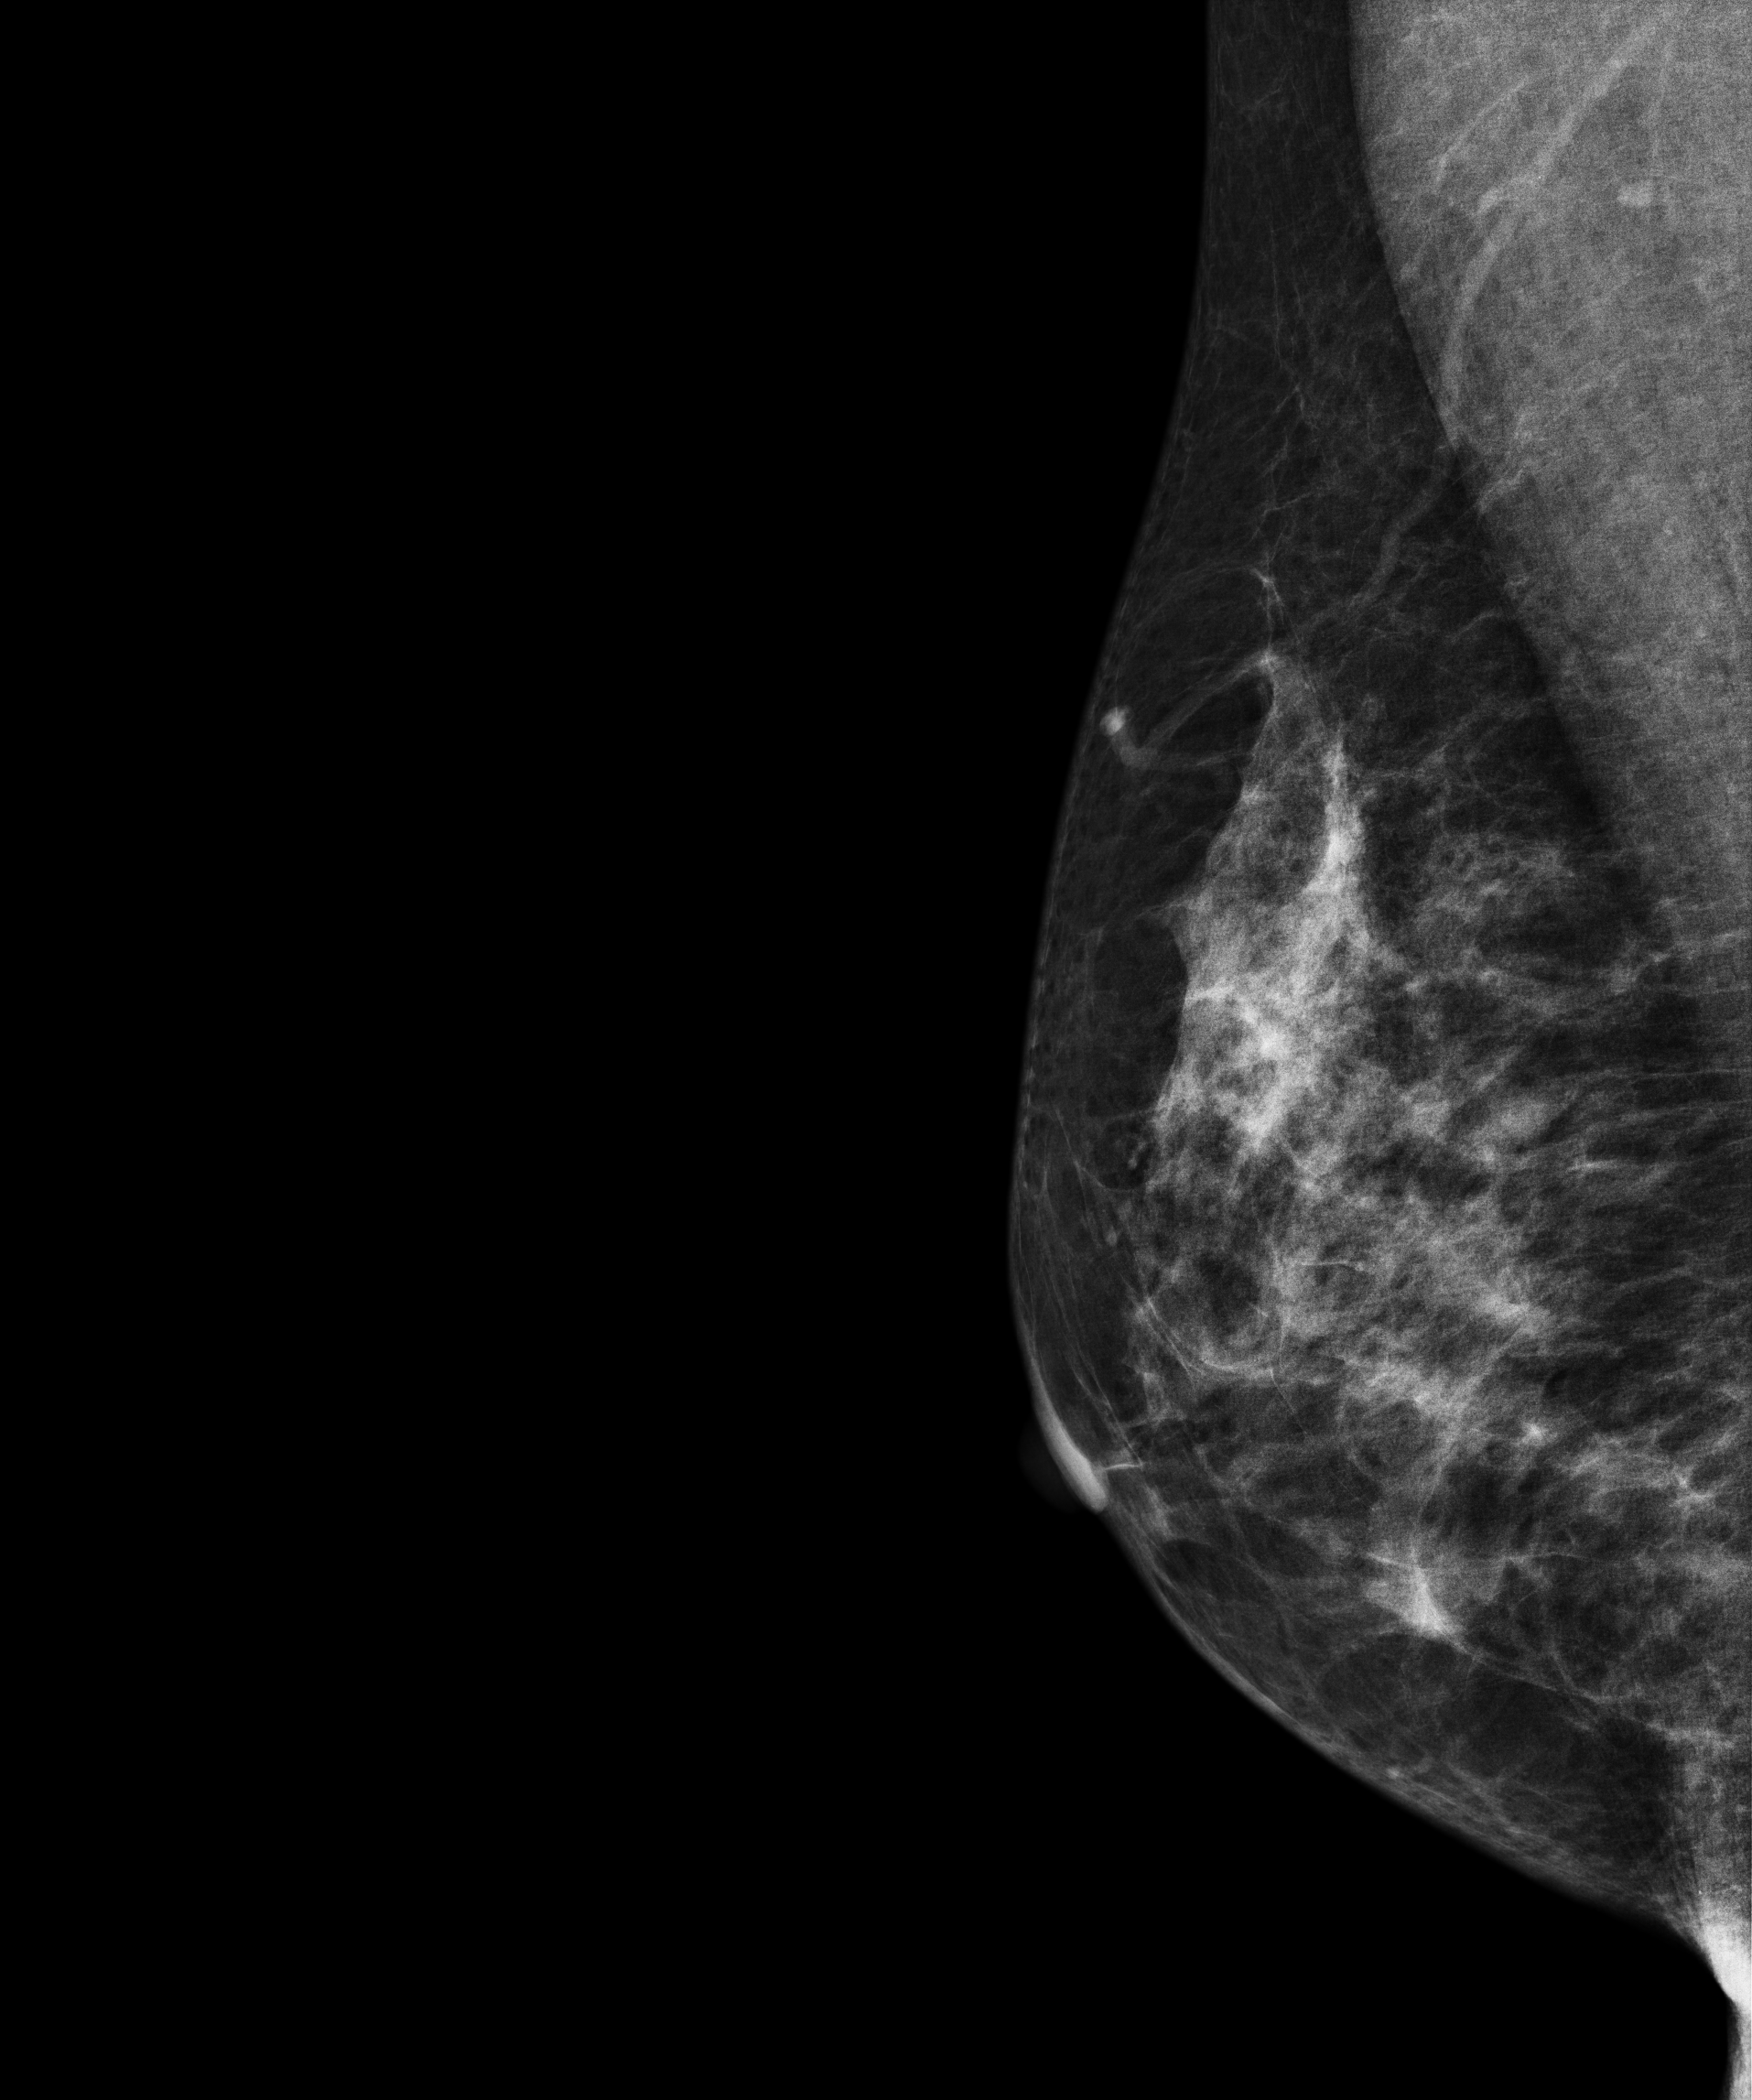
Mammogram, right breast, MLO view. 56 y/o patient.
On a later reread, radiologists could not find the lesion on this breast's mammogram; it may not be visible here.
This breast has a mass, biopsy-confirmed benign.